Mammogram — left CC. 49-year-old patient.
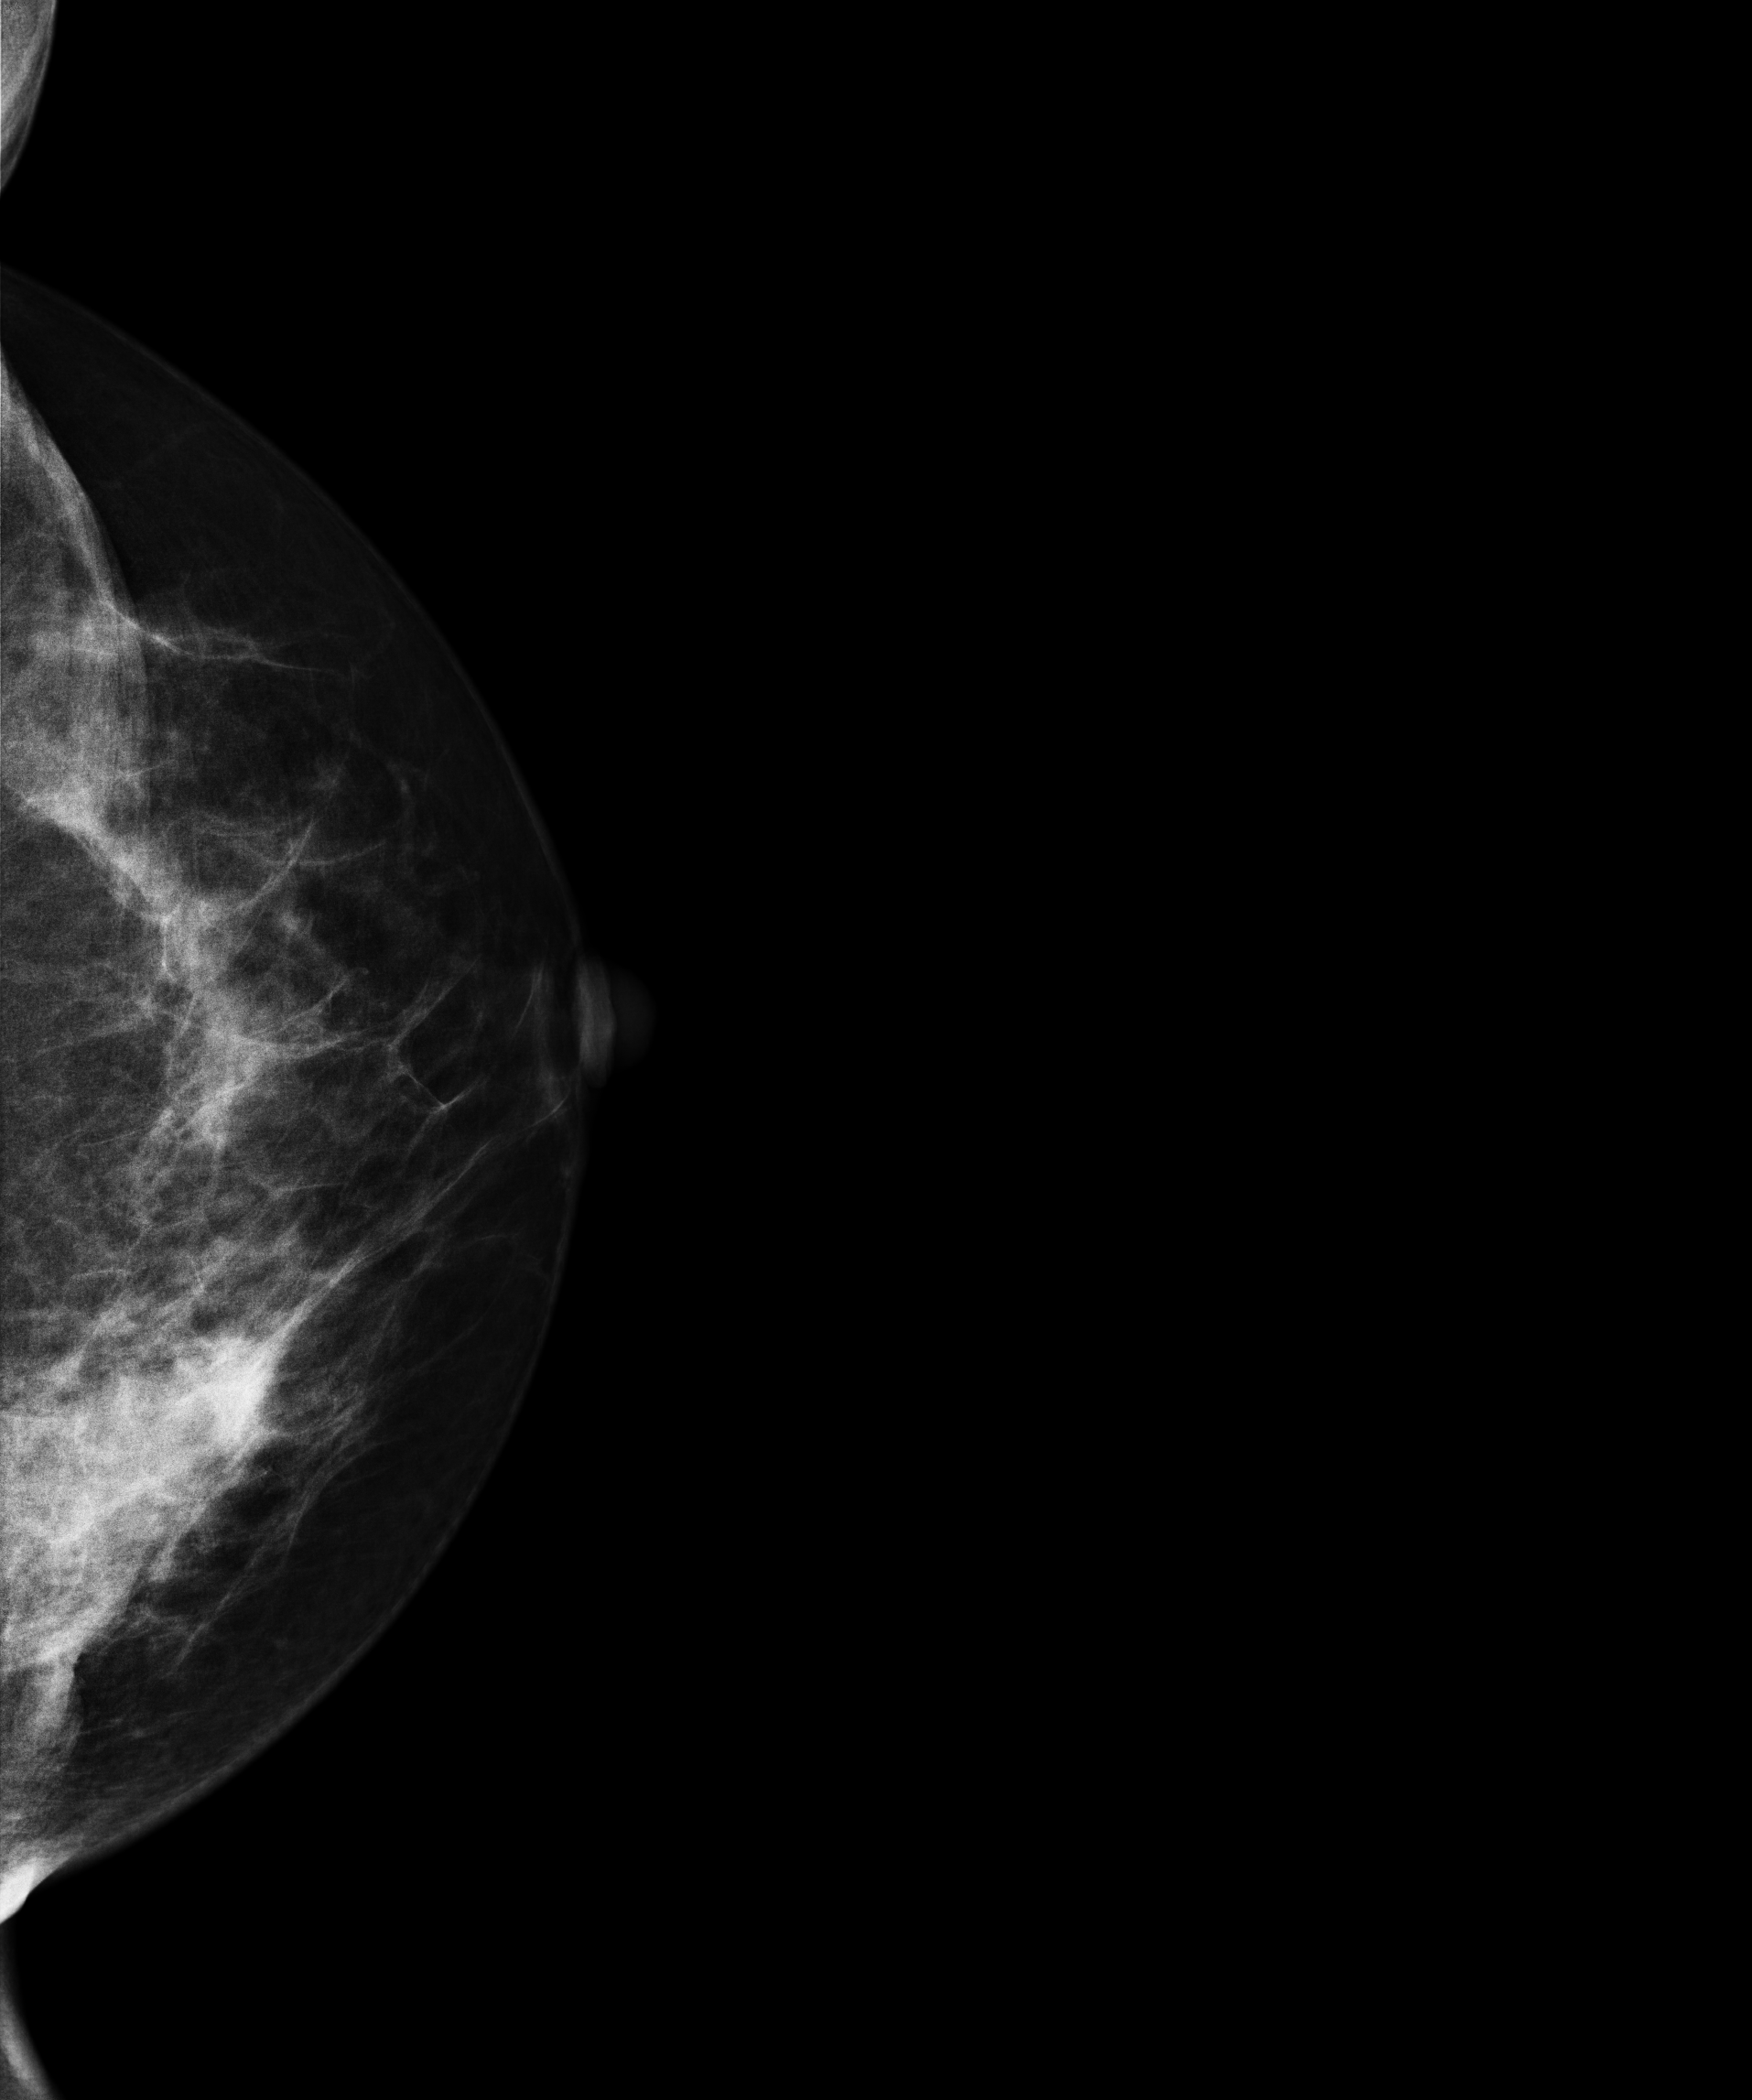
This breast has a mass, biopsy-proven malignant. Molecular subtype: luminal A.